Right-breast mammogram, medio-lateral oblique. 56 y/o patient.
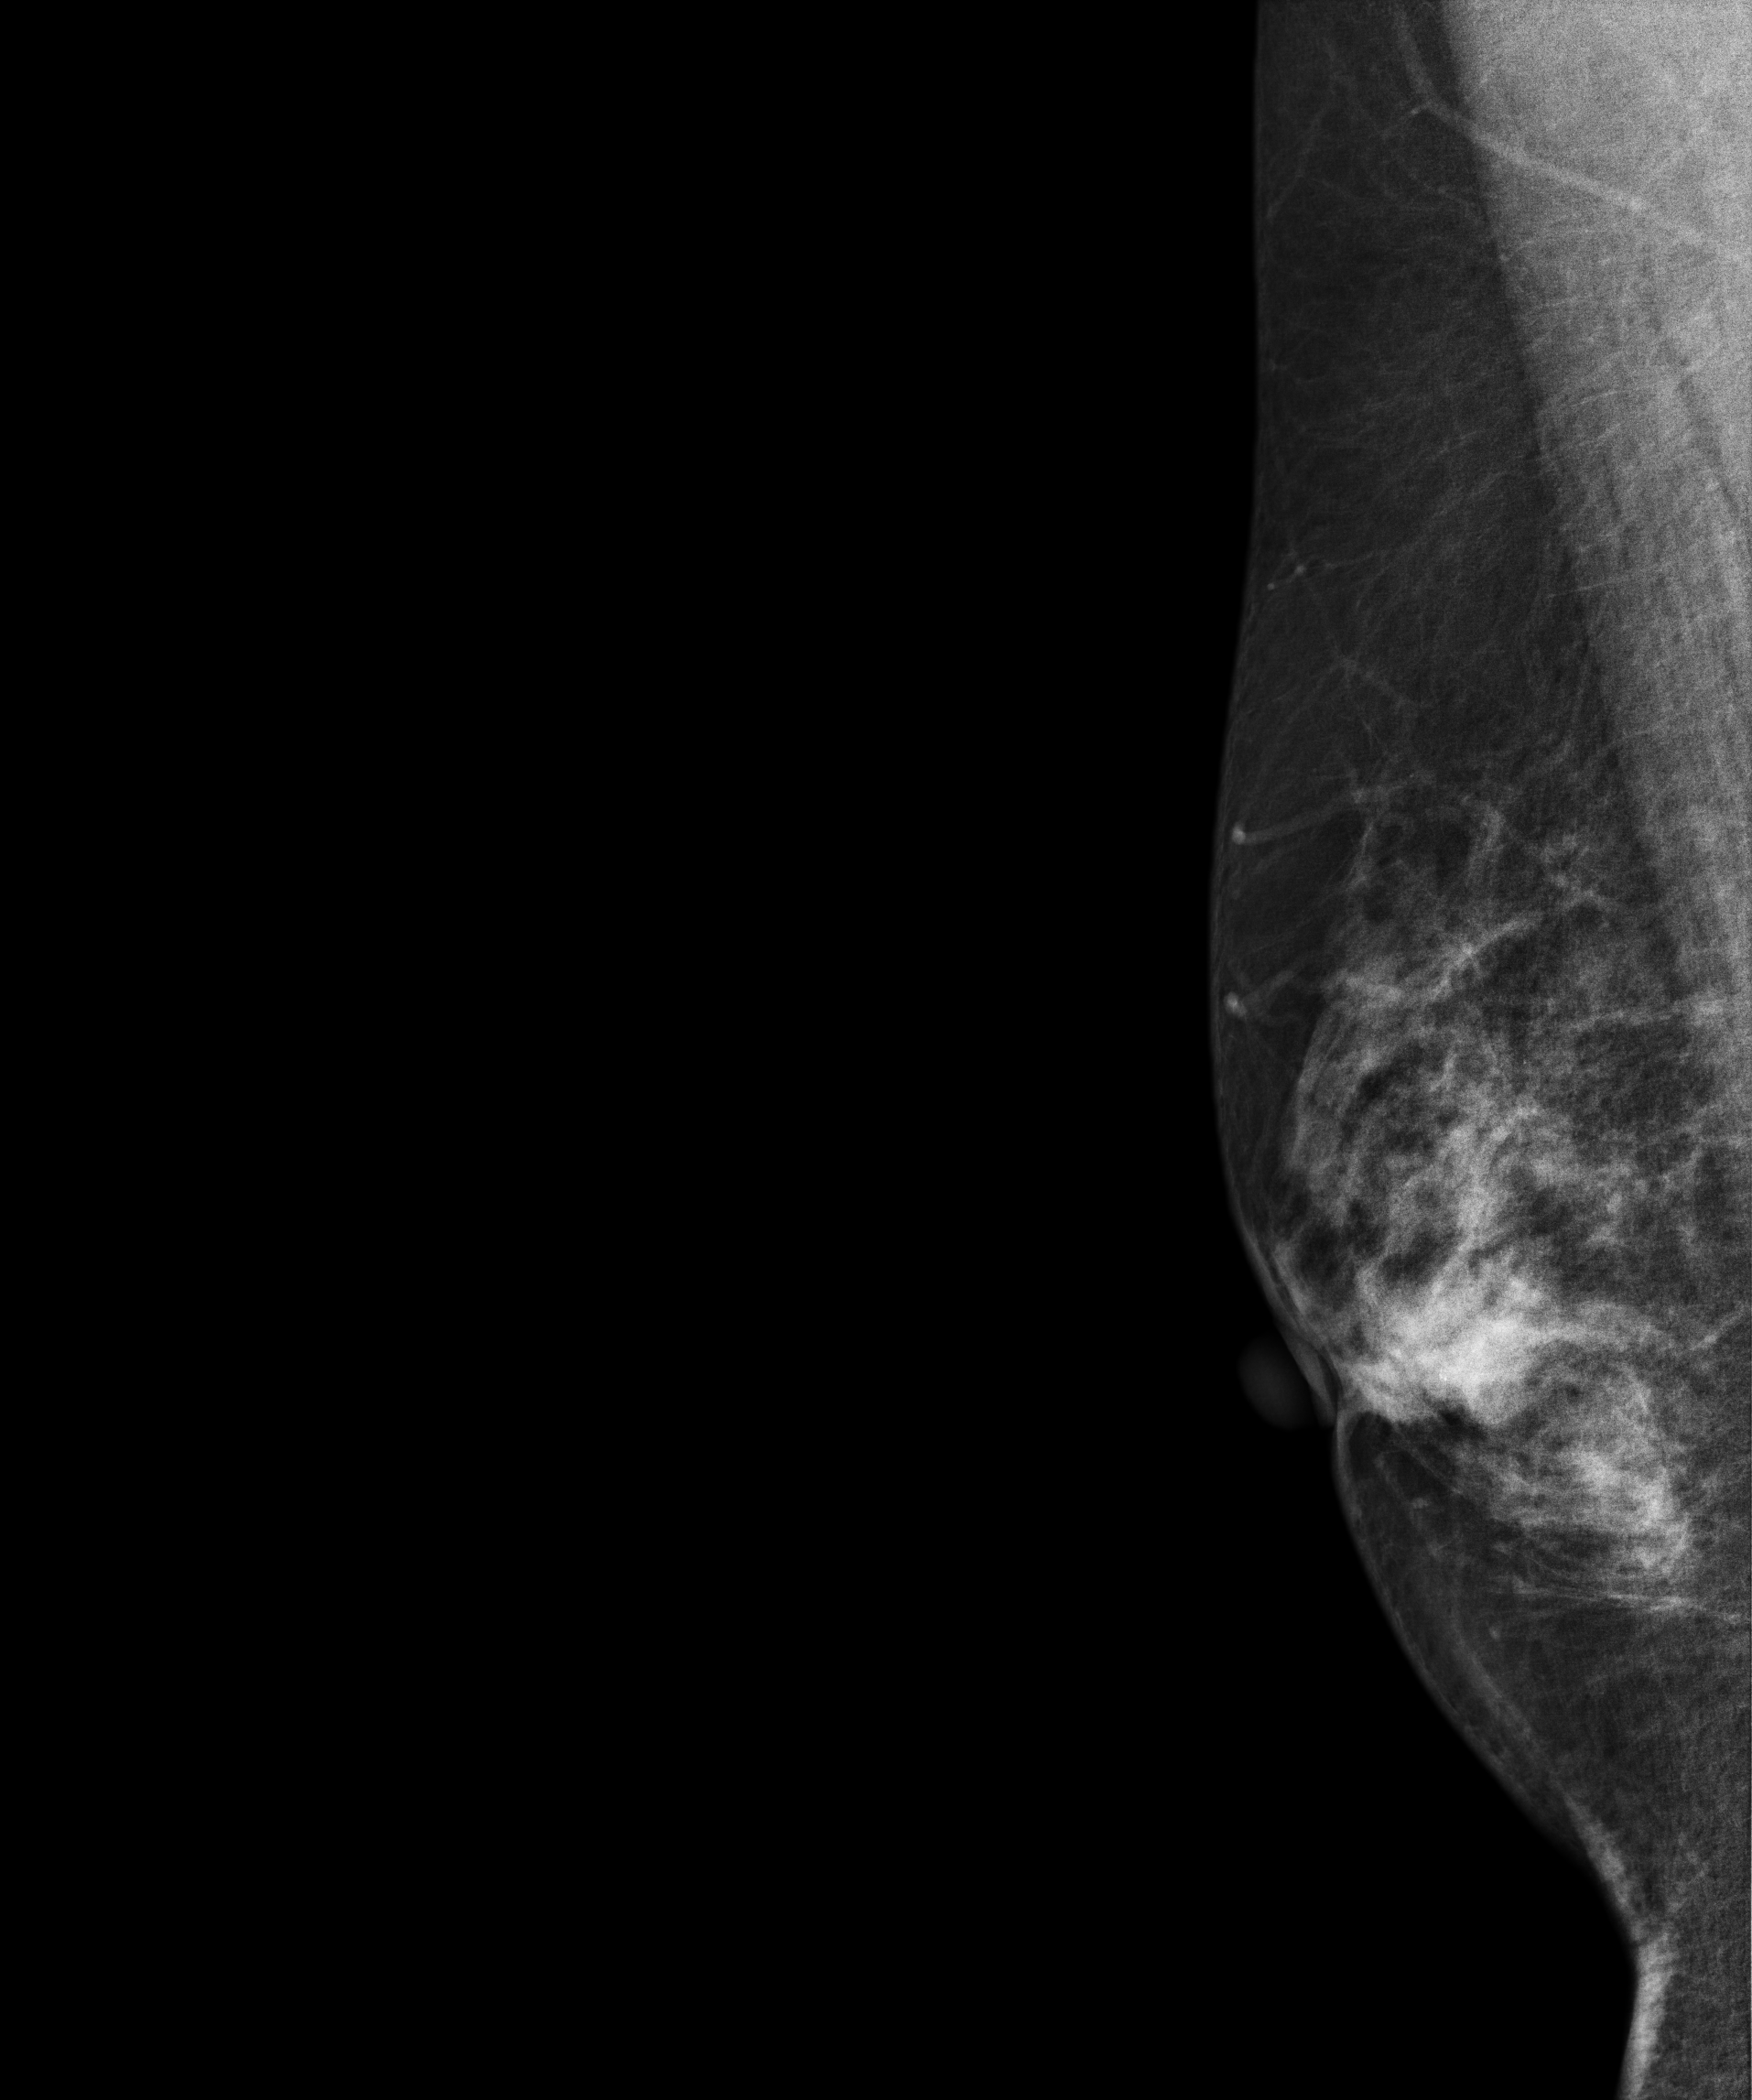
This breast has a mass and calcifications, histologically confirmed malignant. Molecular subtype: luminal A.